Right-breast mammogram, CC. 54-year-old patient.
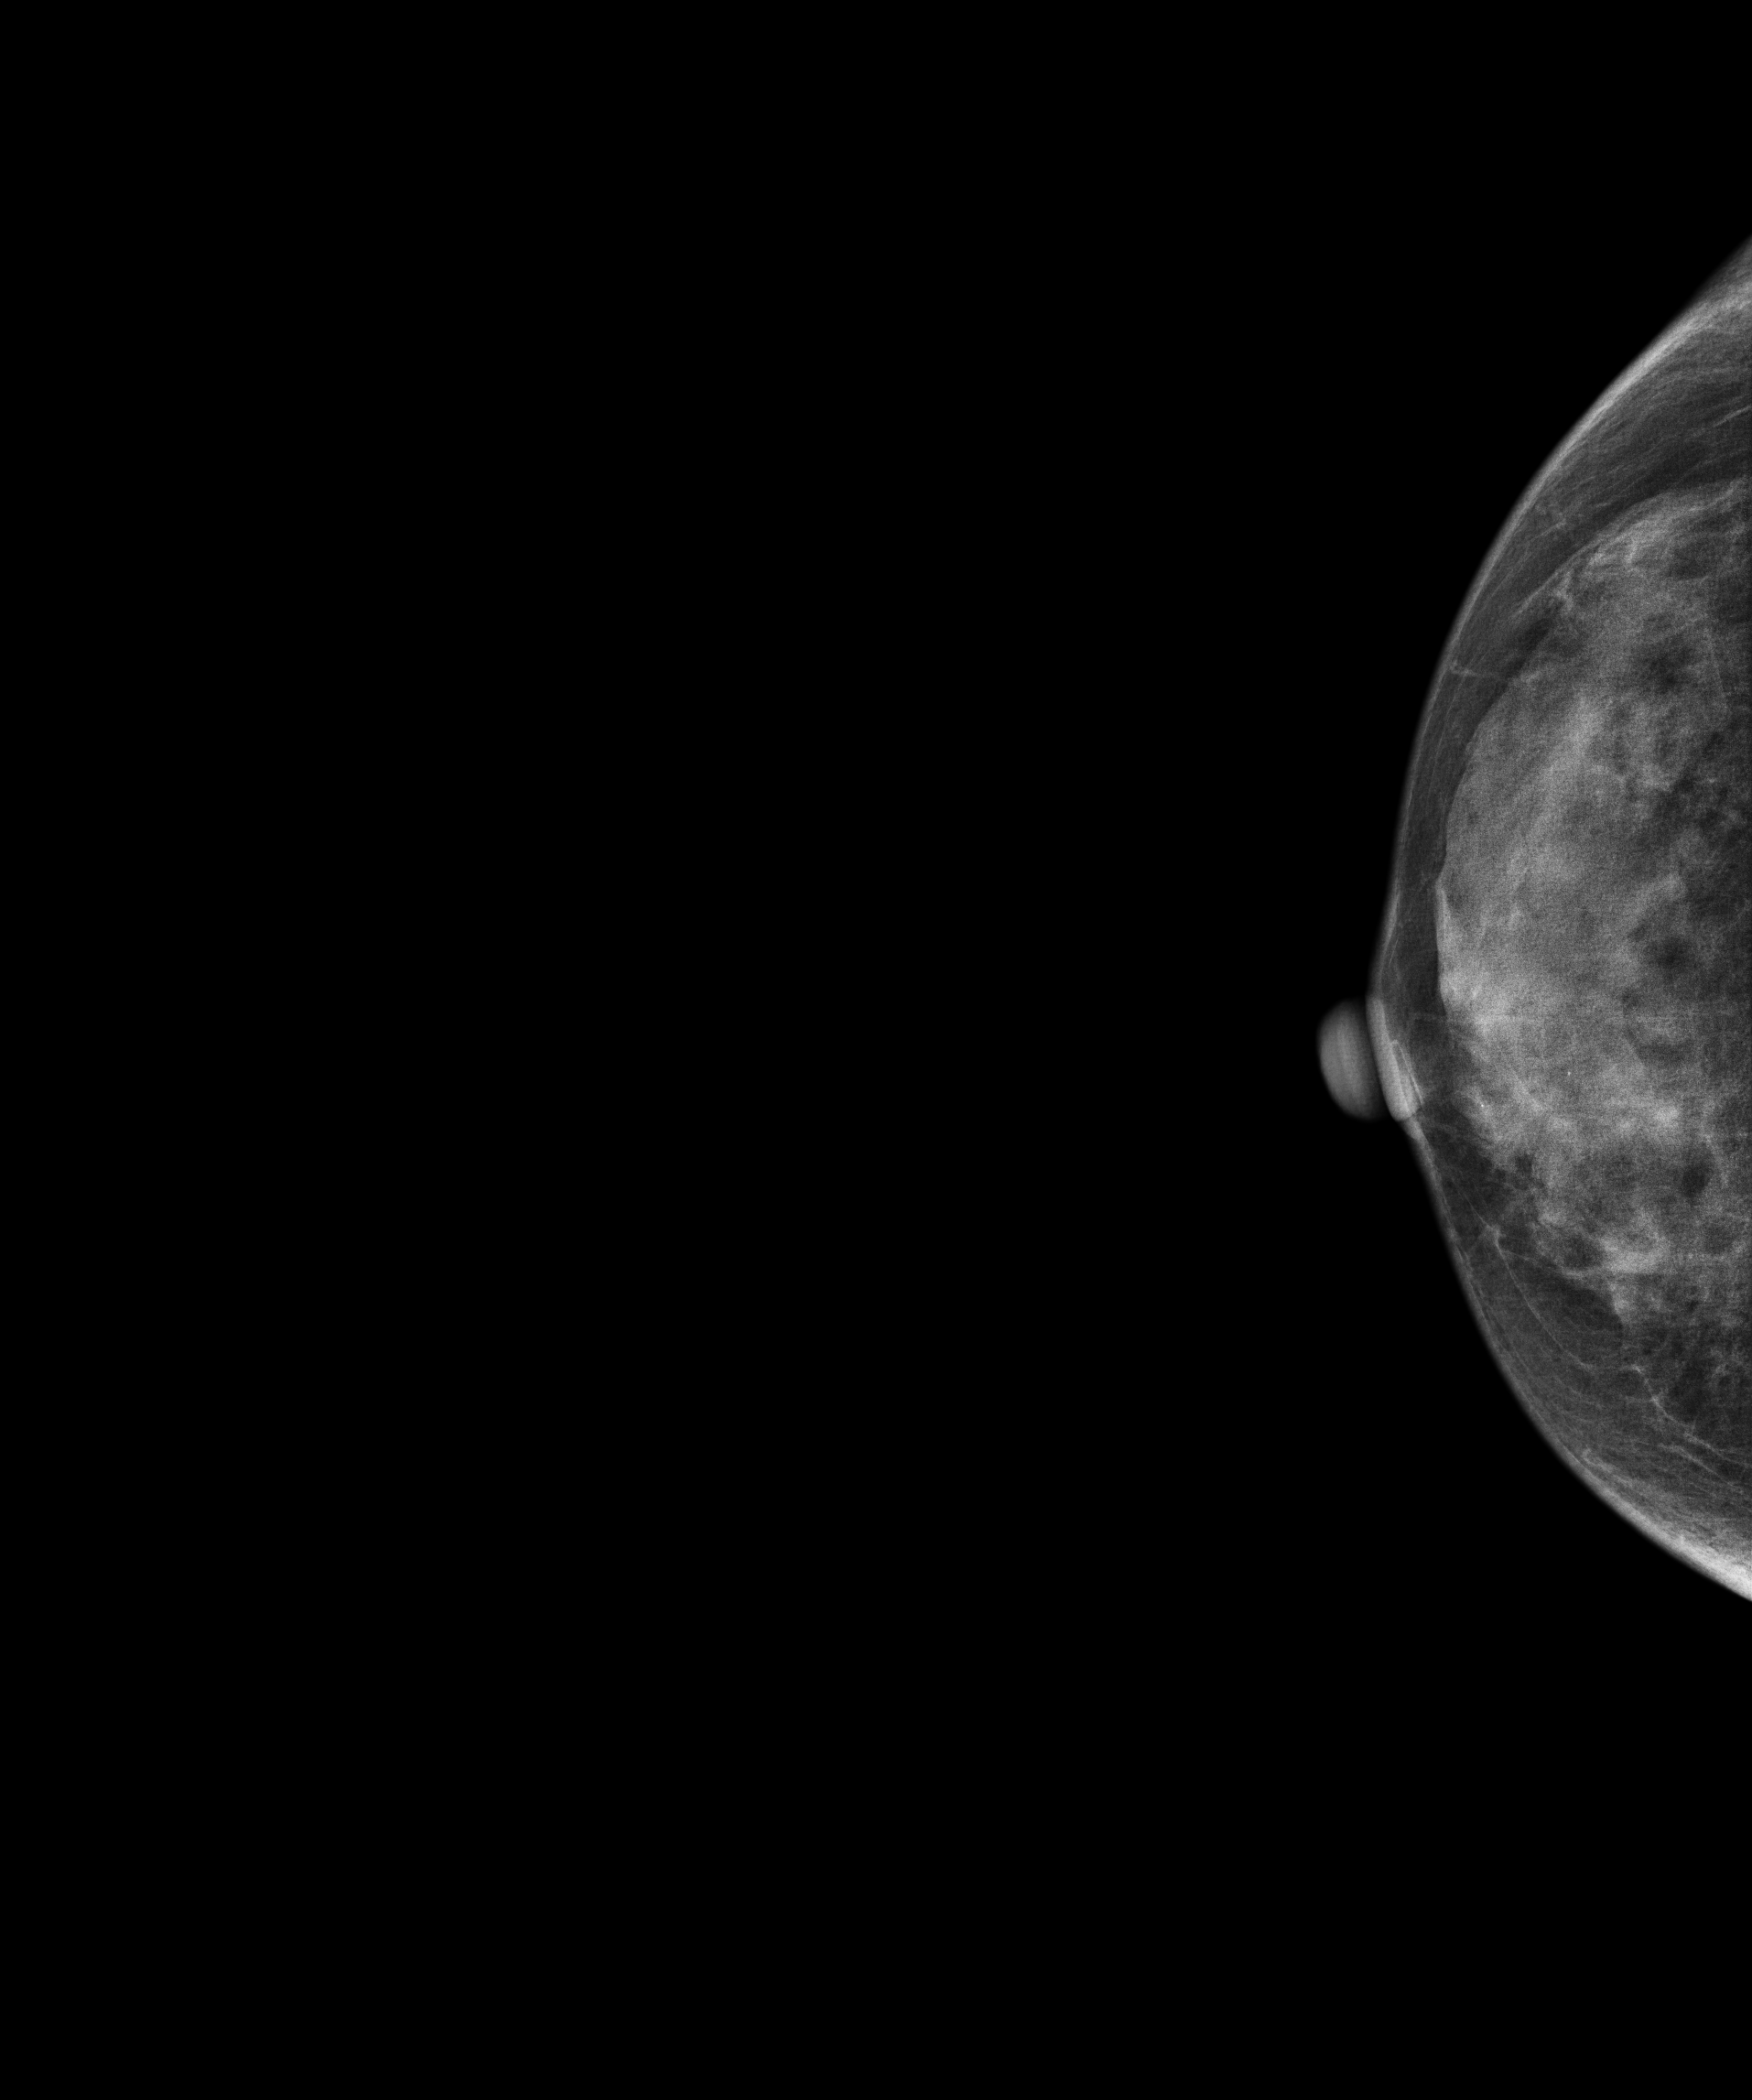
Contralateral breast — no documented abnormality on this side.